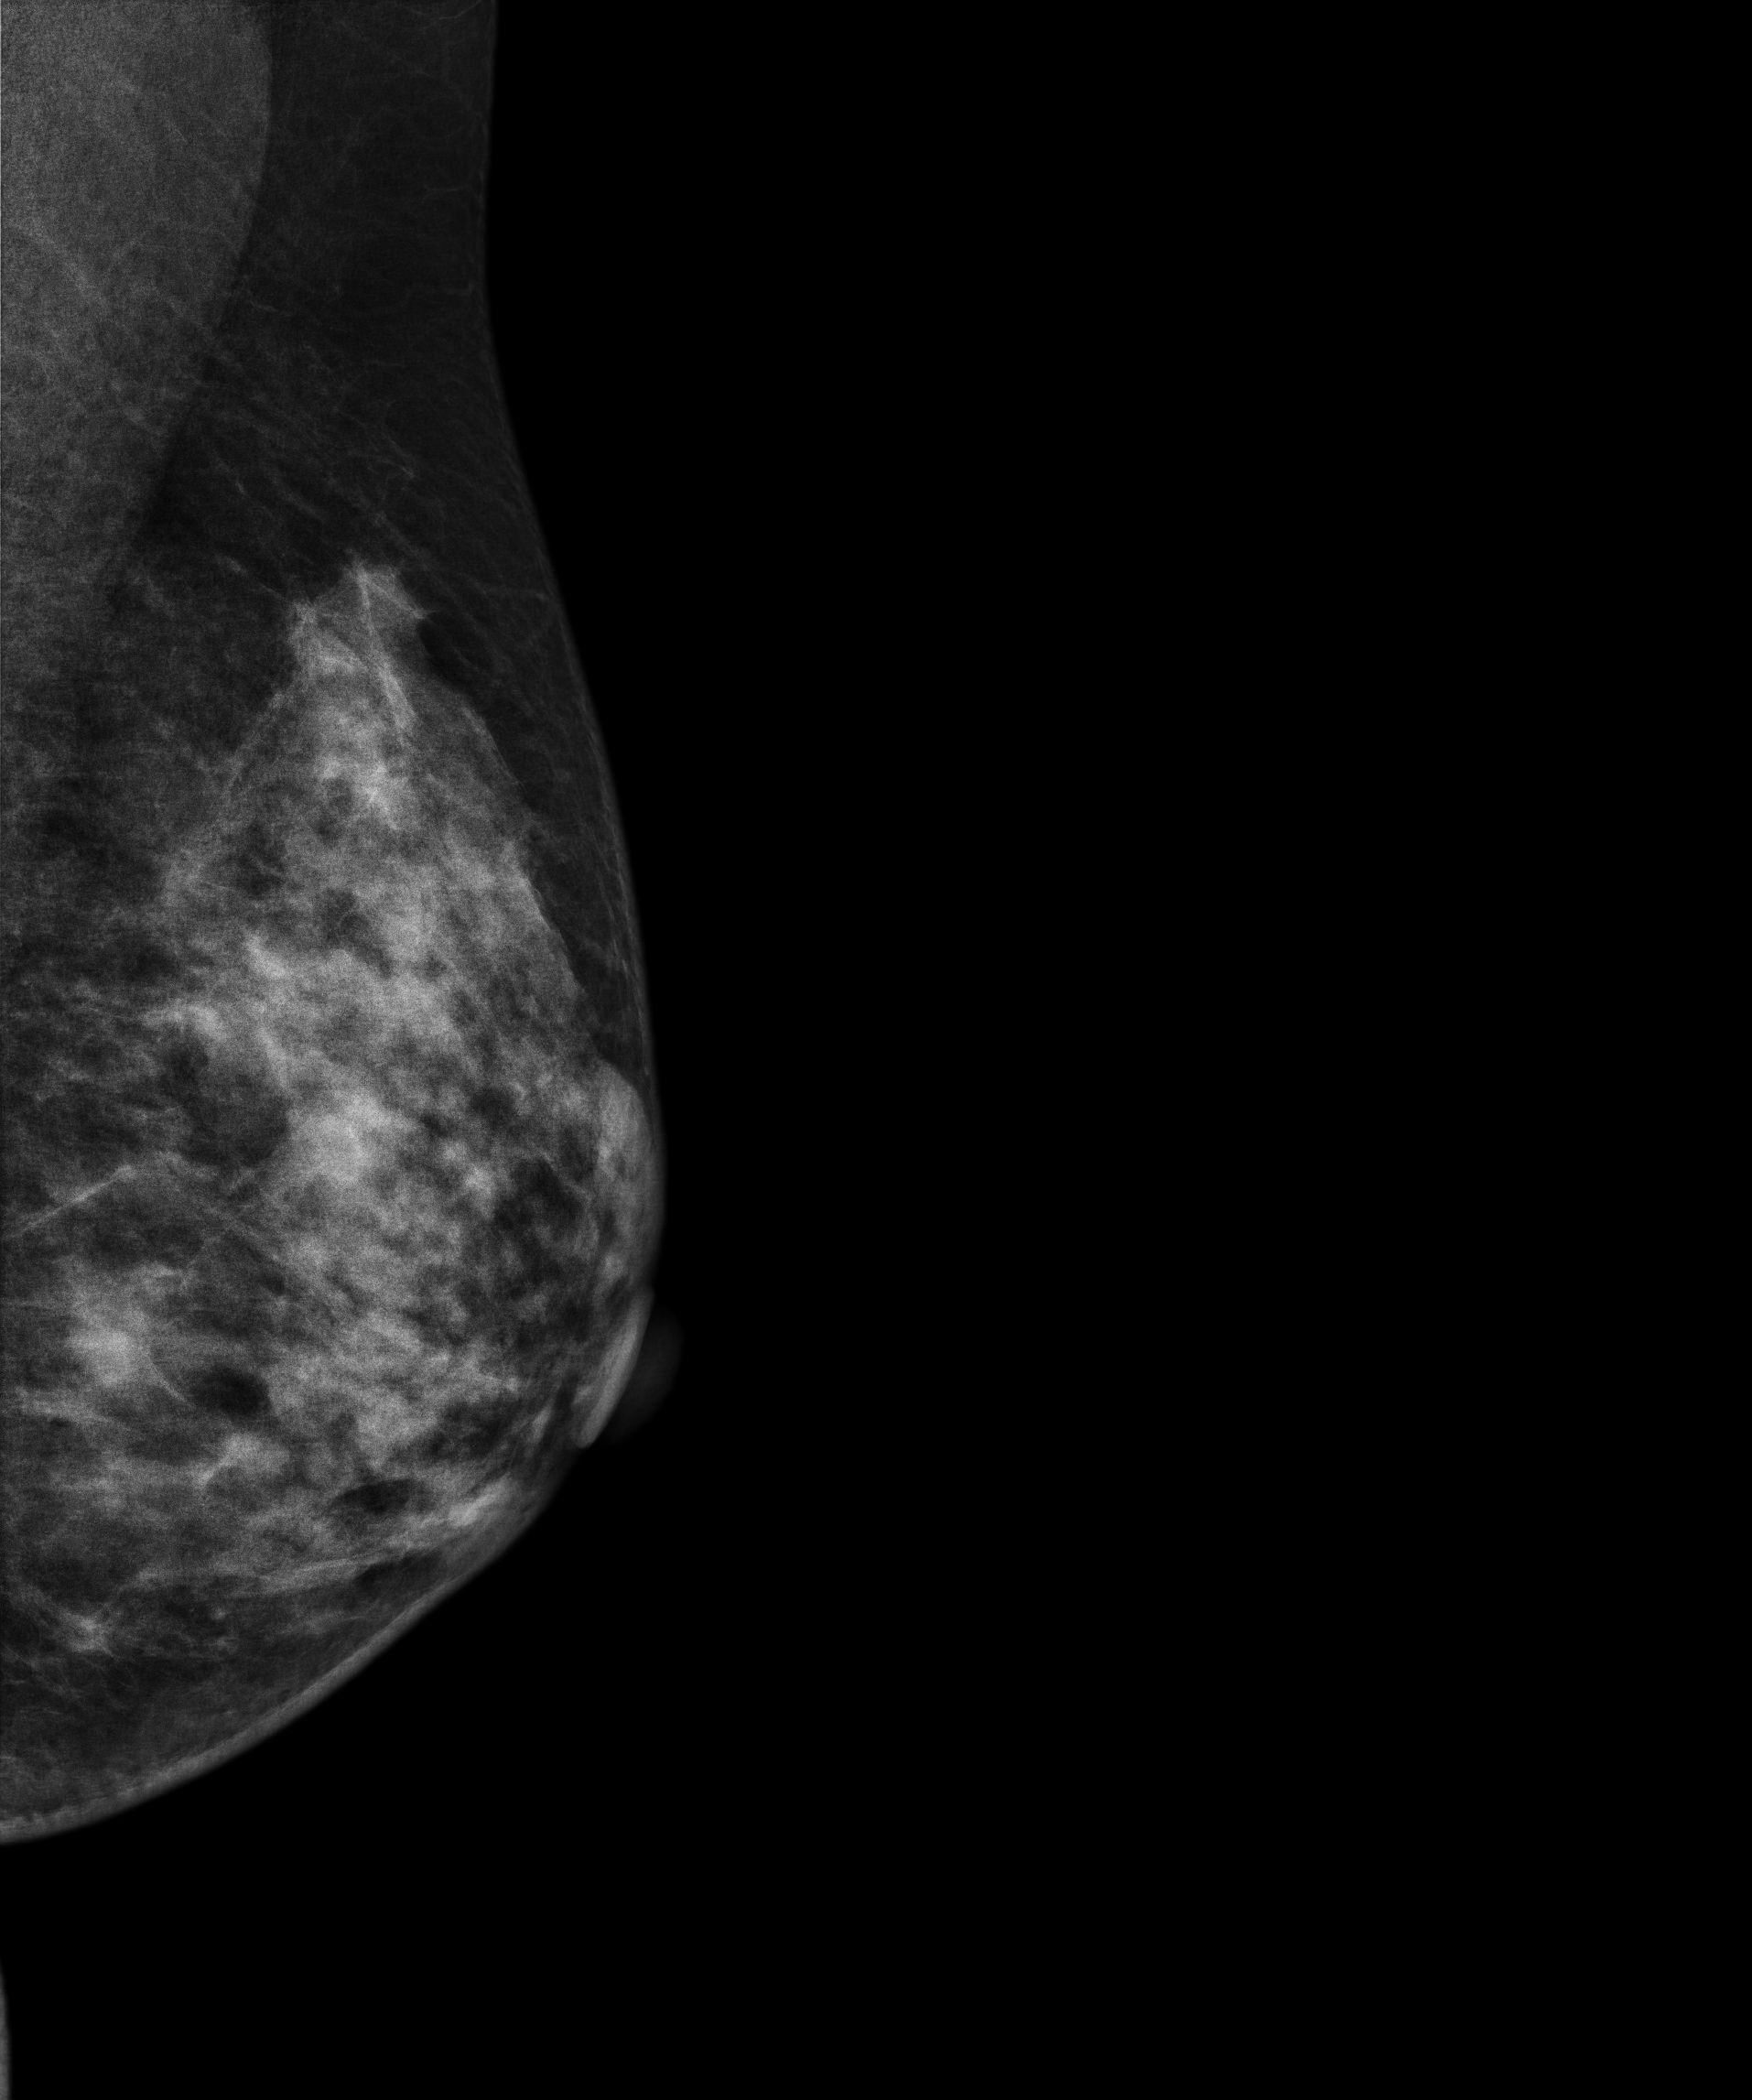
Left-breast mammogram, MLO. Patient age 43.
Contralateral breast — no documented abnormality on this side.